MLO mammogram of the right breast. Patient age 41.
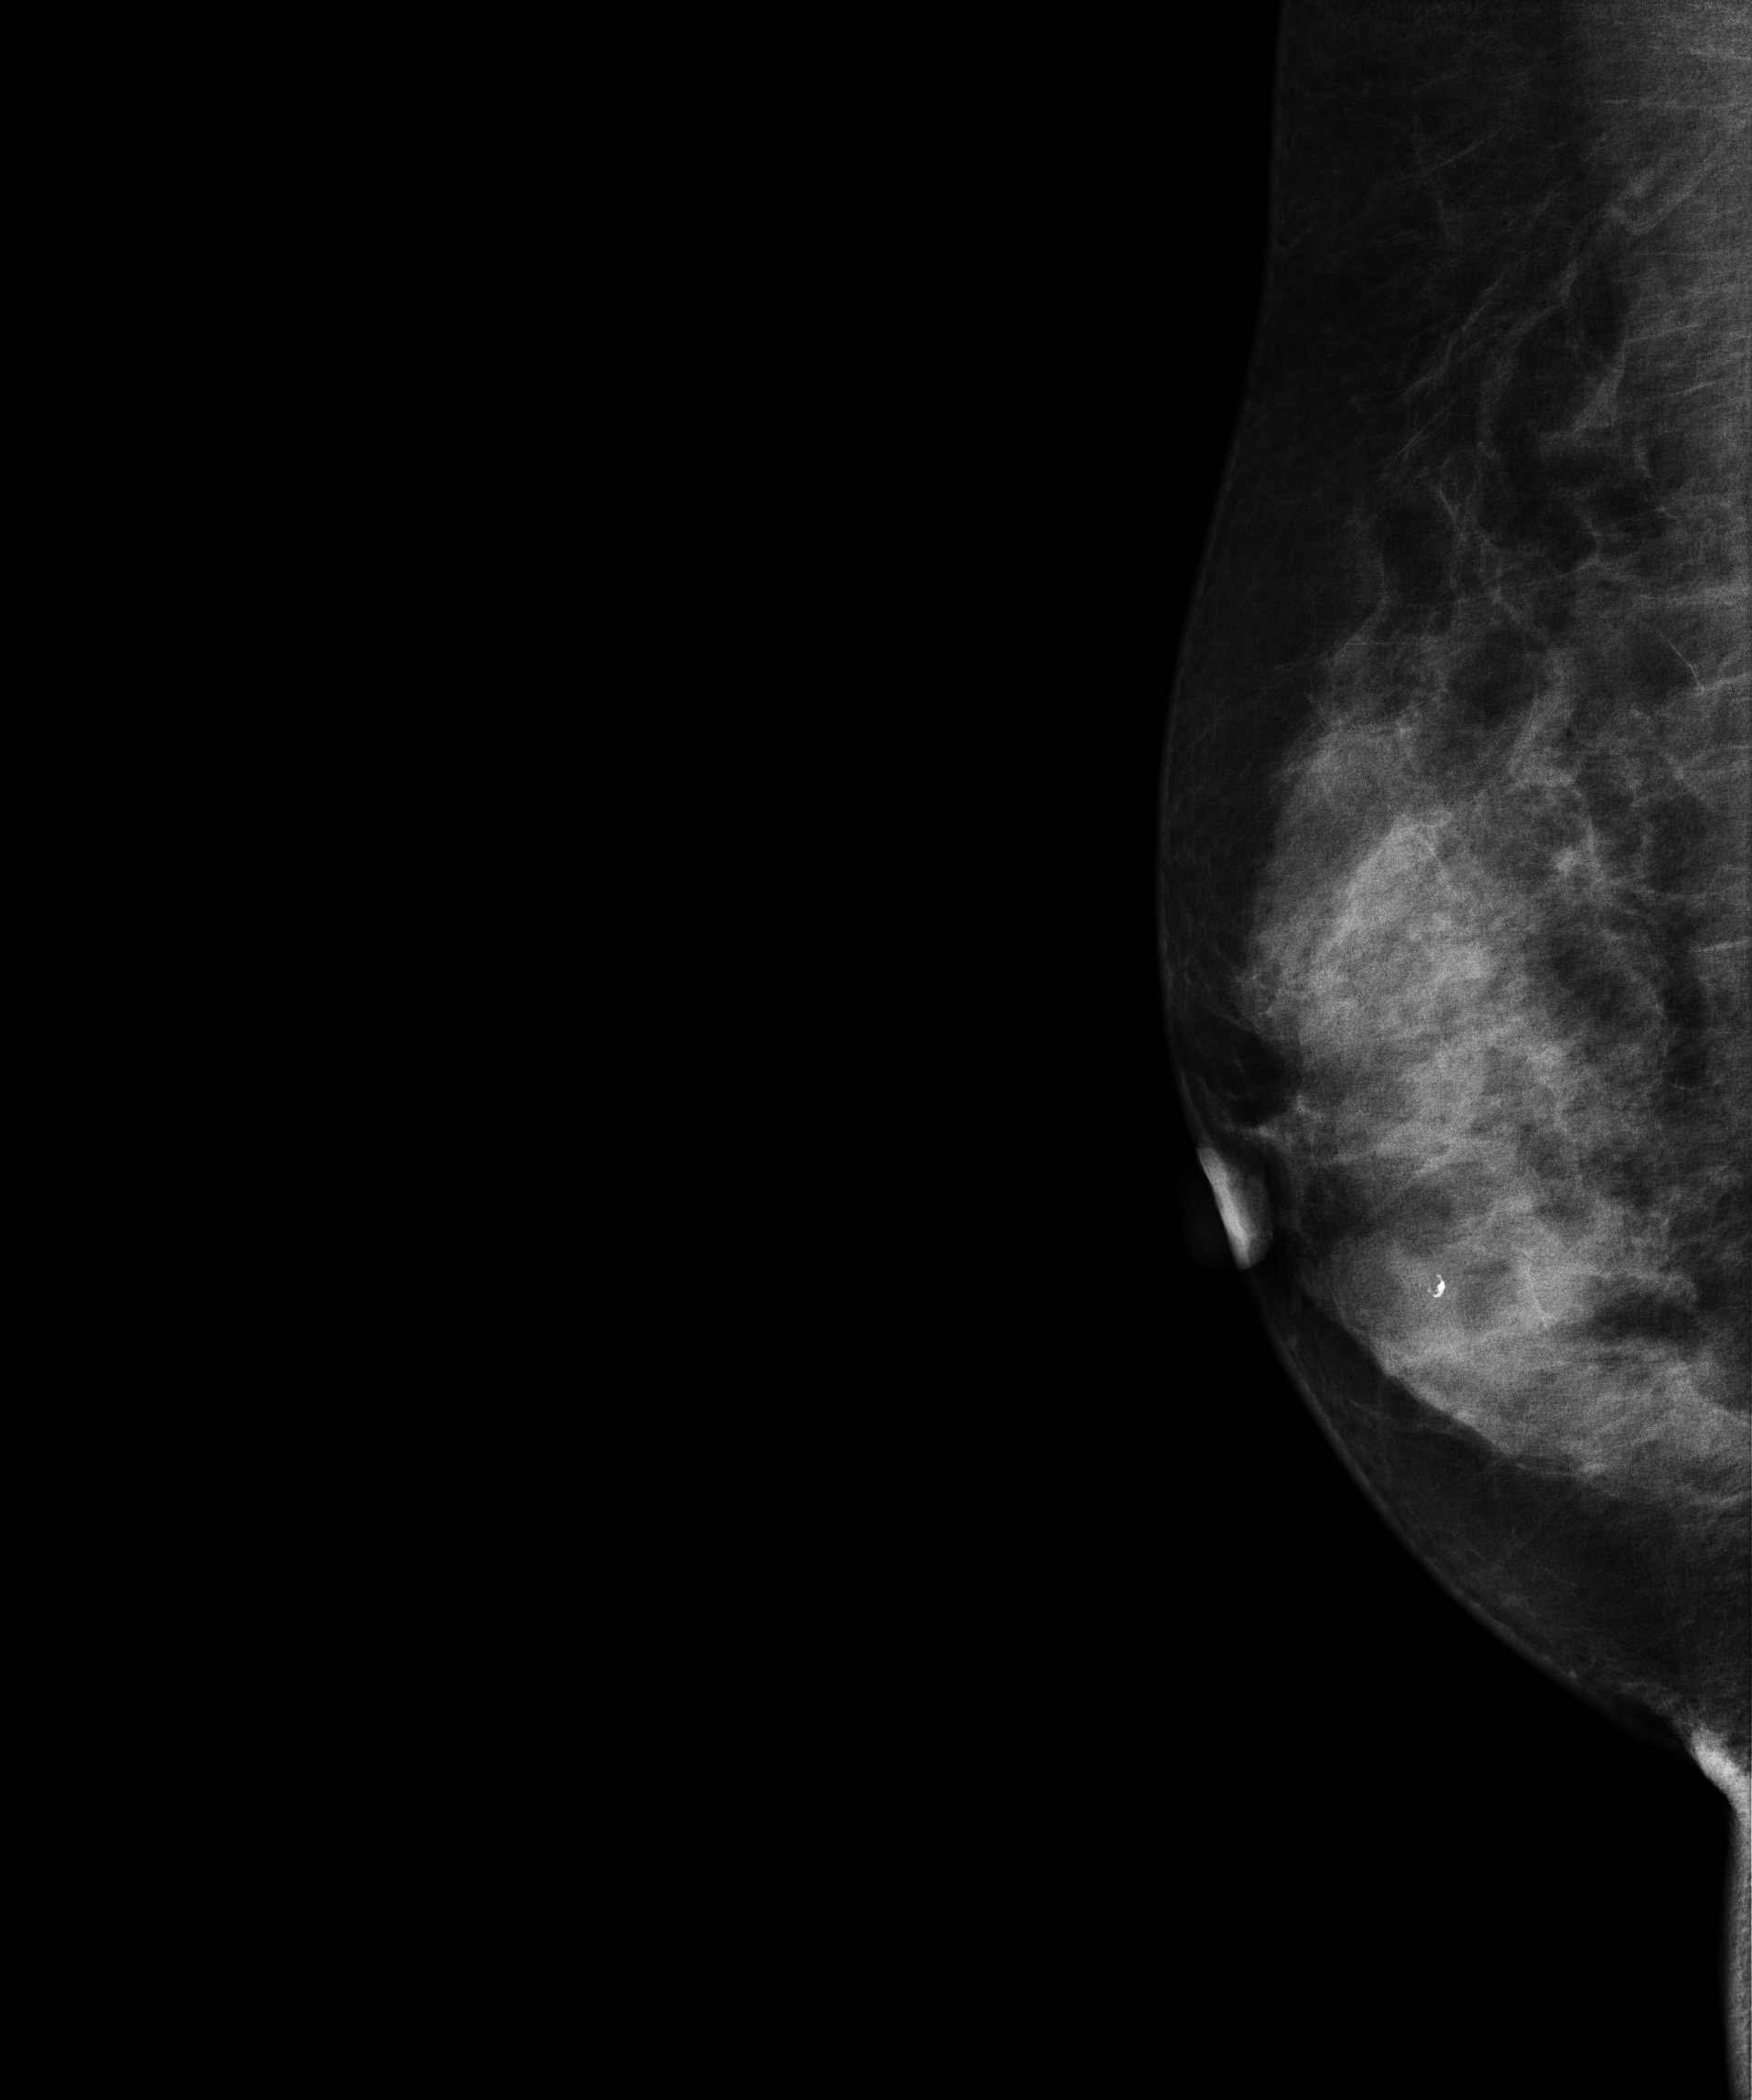
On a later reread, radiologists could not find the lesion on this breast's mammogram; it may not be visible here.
This breast has calcifications, histologically confirmed benign.